Left-breast mammogram, medio-lateral oblique. 69 y/o patient.
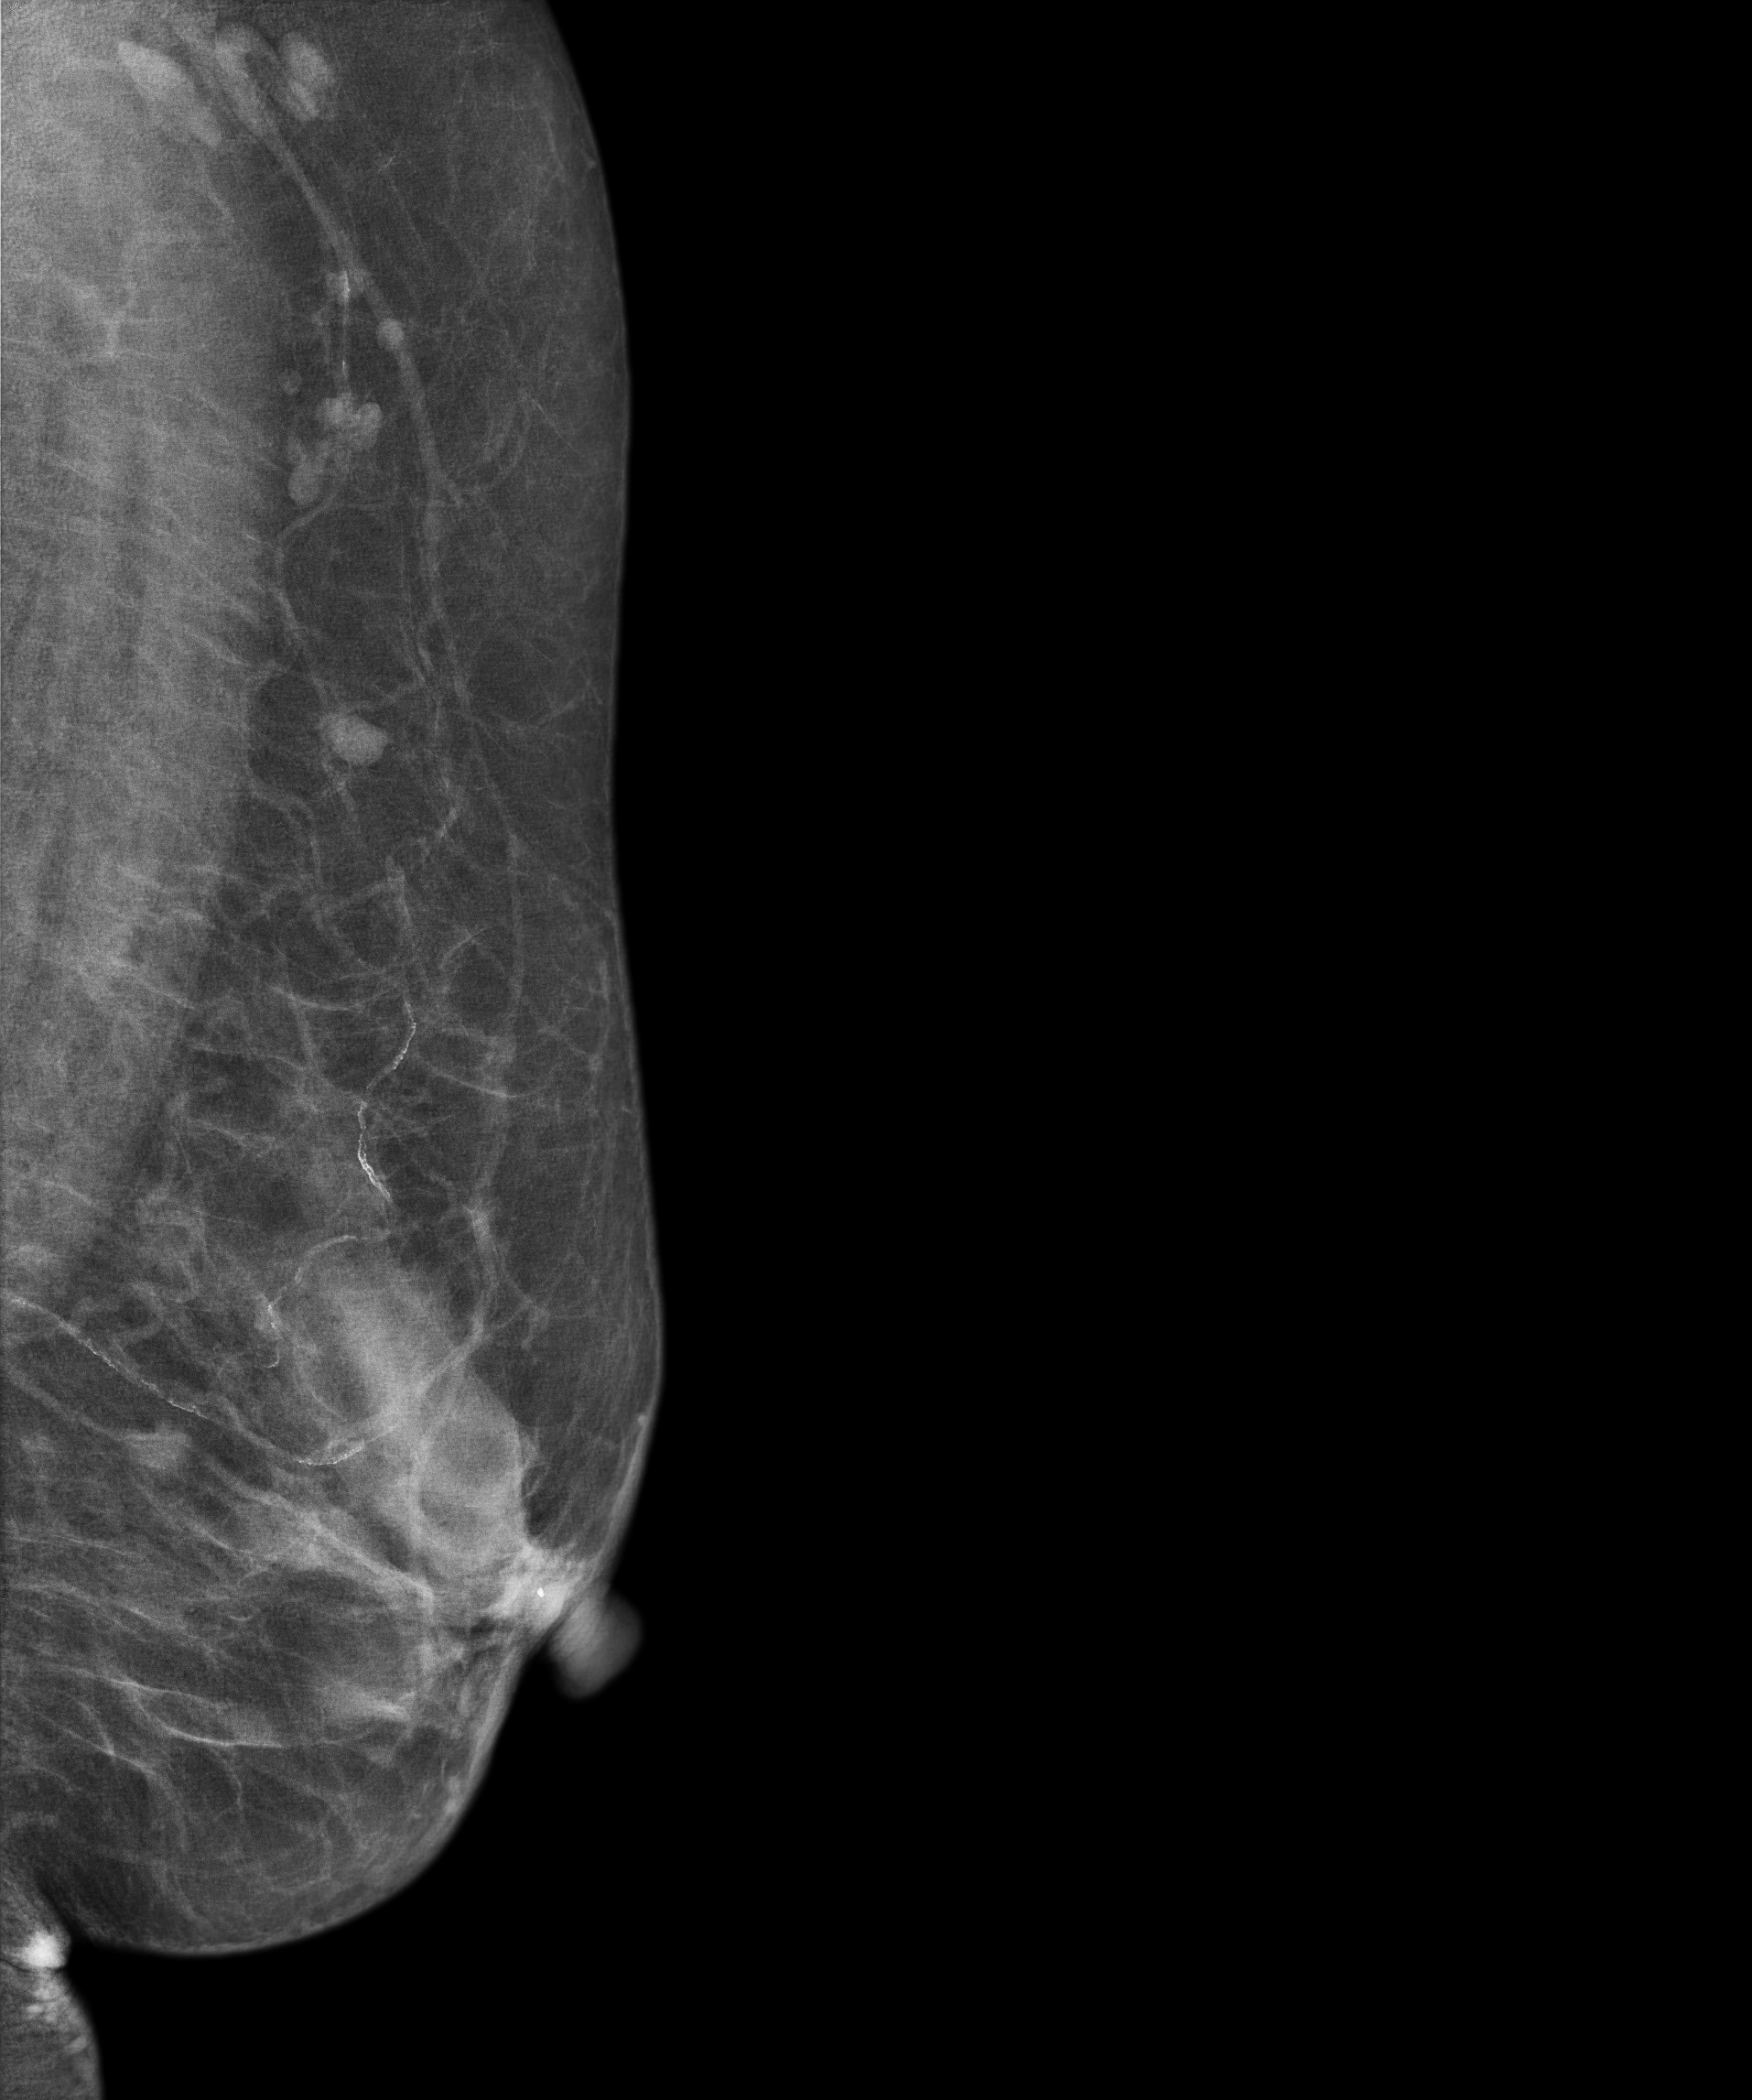
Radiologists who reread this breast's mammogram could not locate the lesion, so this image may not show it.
This breast has calcifications, pathology-confirmed benign.